Cranio-caudal mammogram of the left breast. Patient age 50.
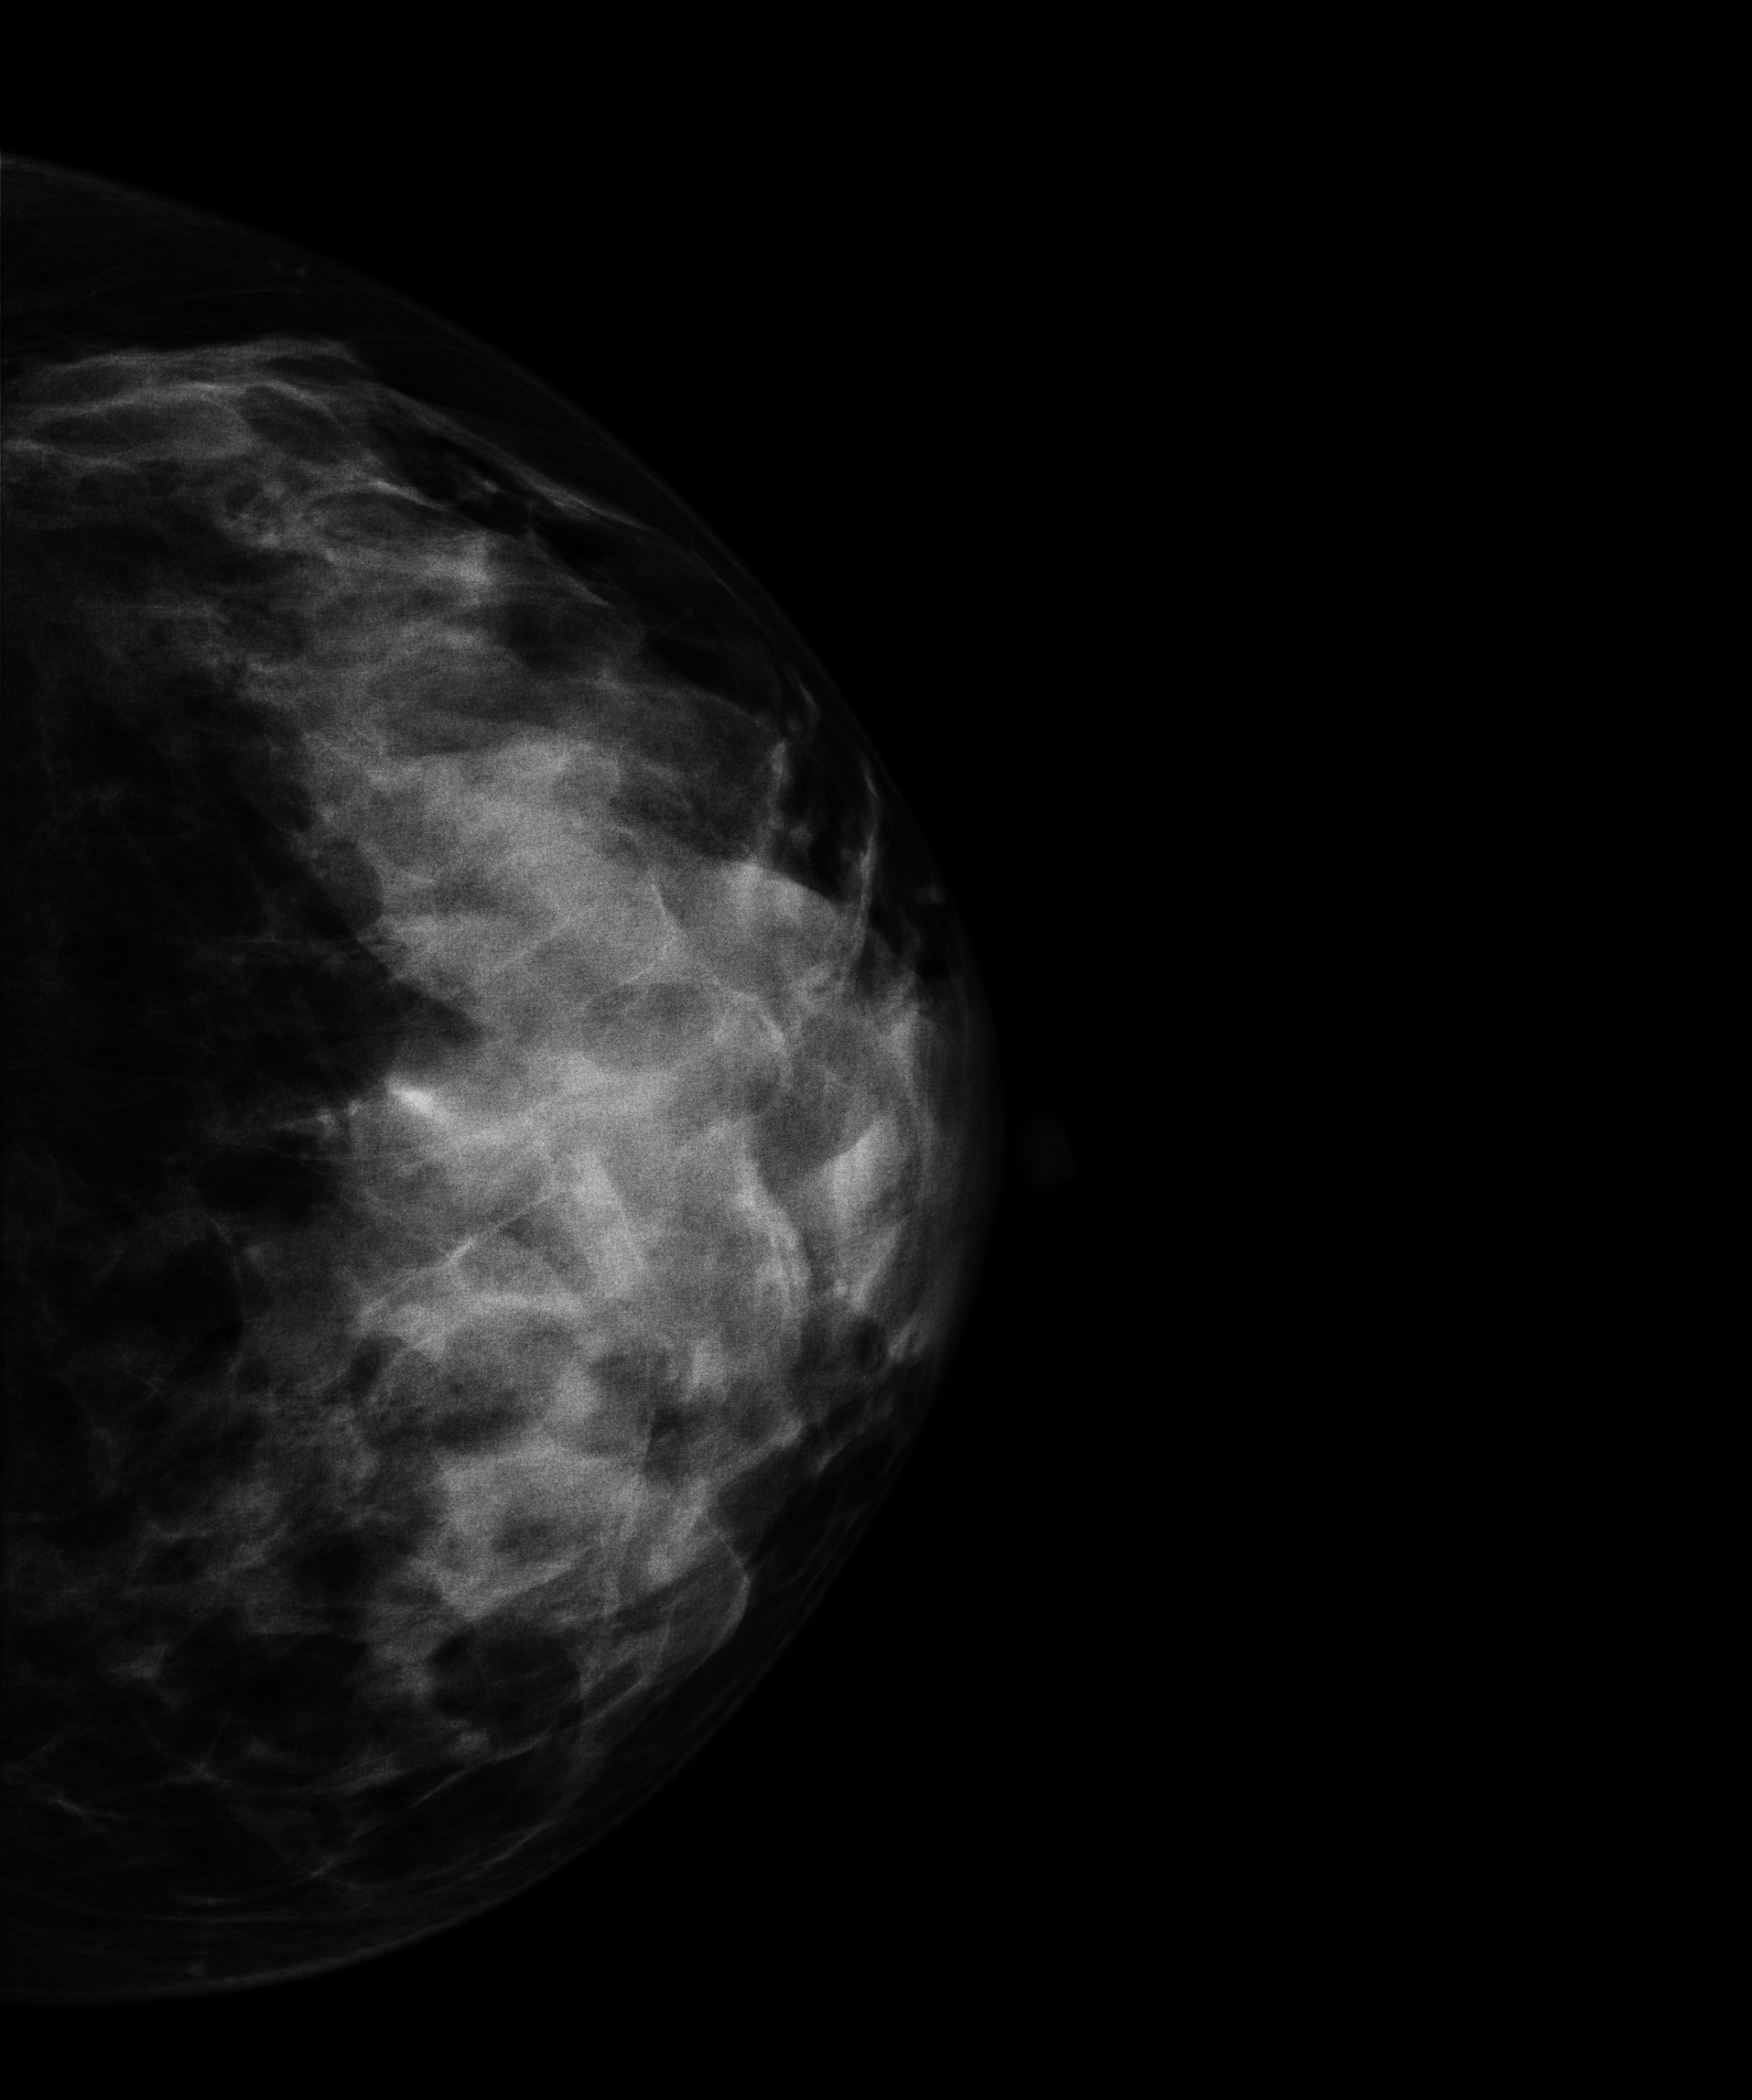
Contralateral breast — no documented abnormality on this side.